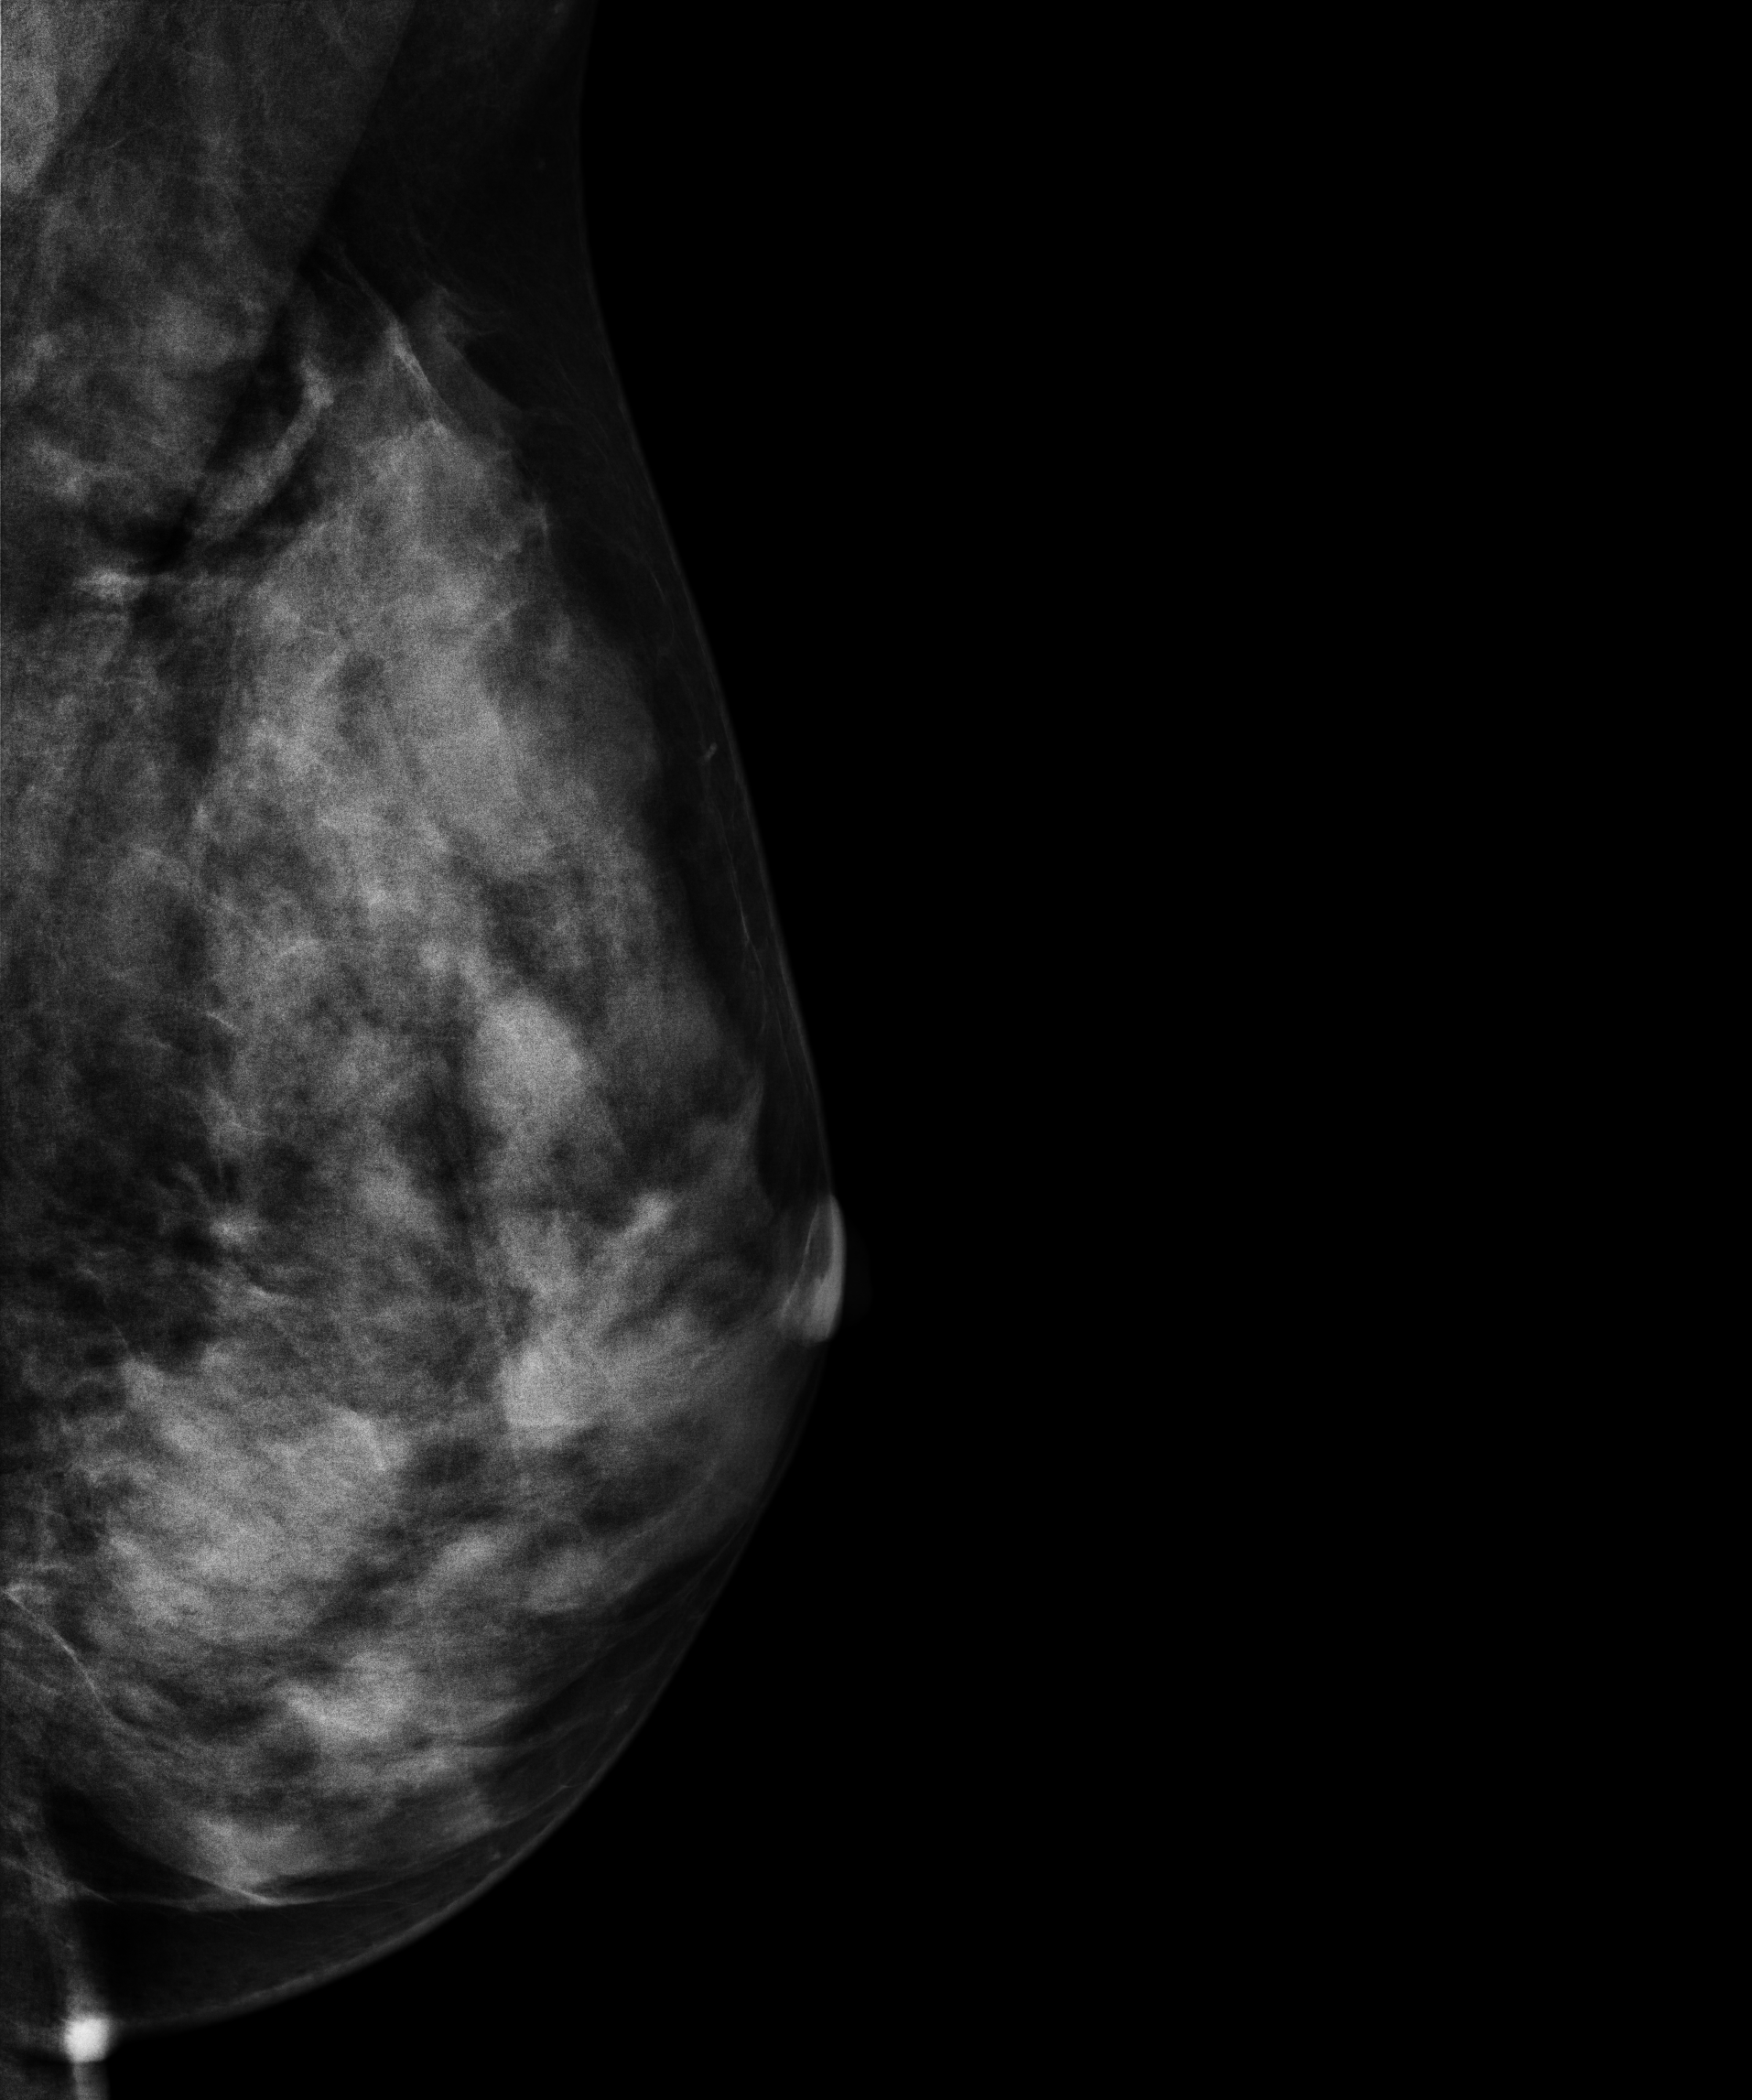
MLO mammogram of the left breast. 38 y/o patient.
This breast has a mass, biopsy-proven benign.